Digital mammography. Right breast, MLO projection. Patient age 57.
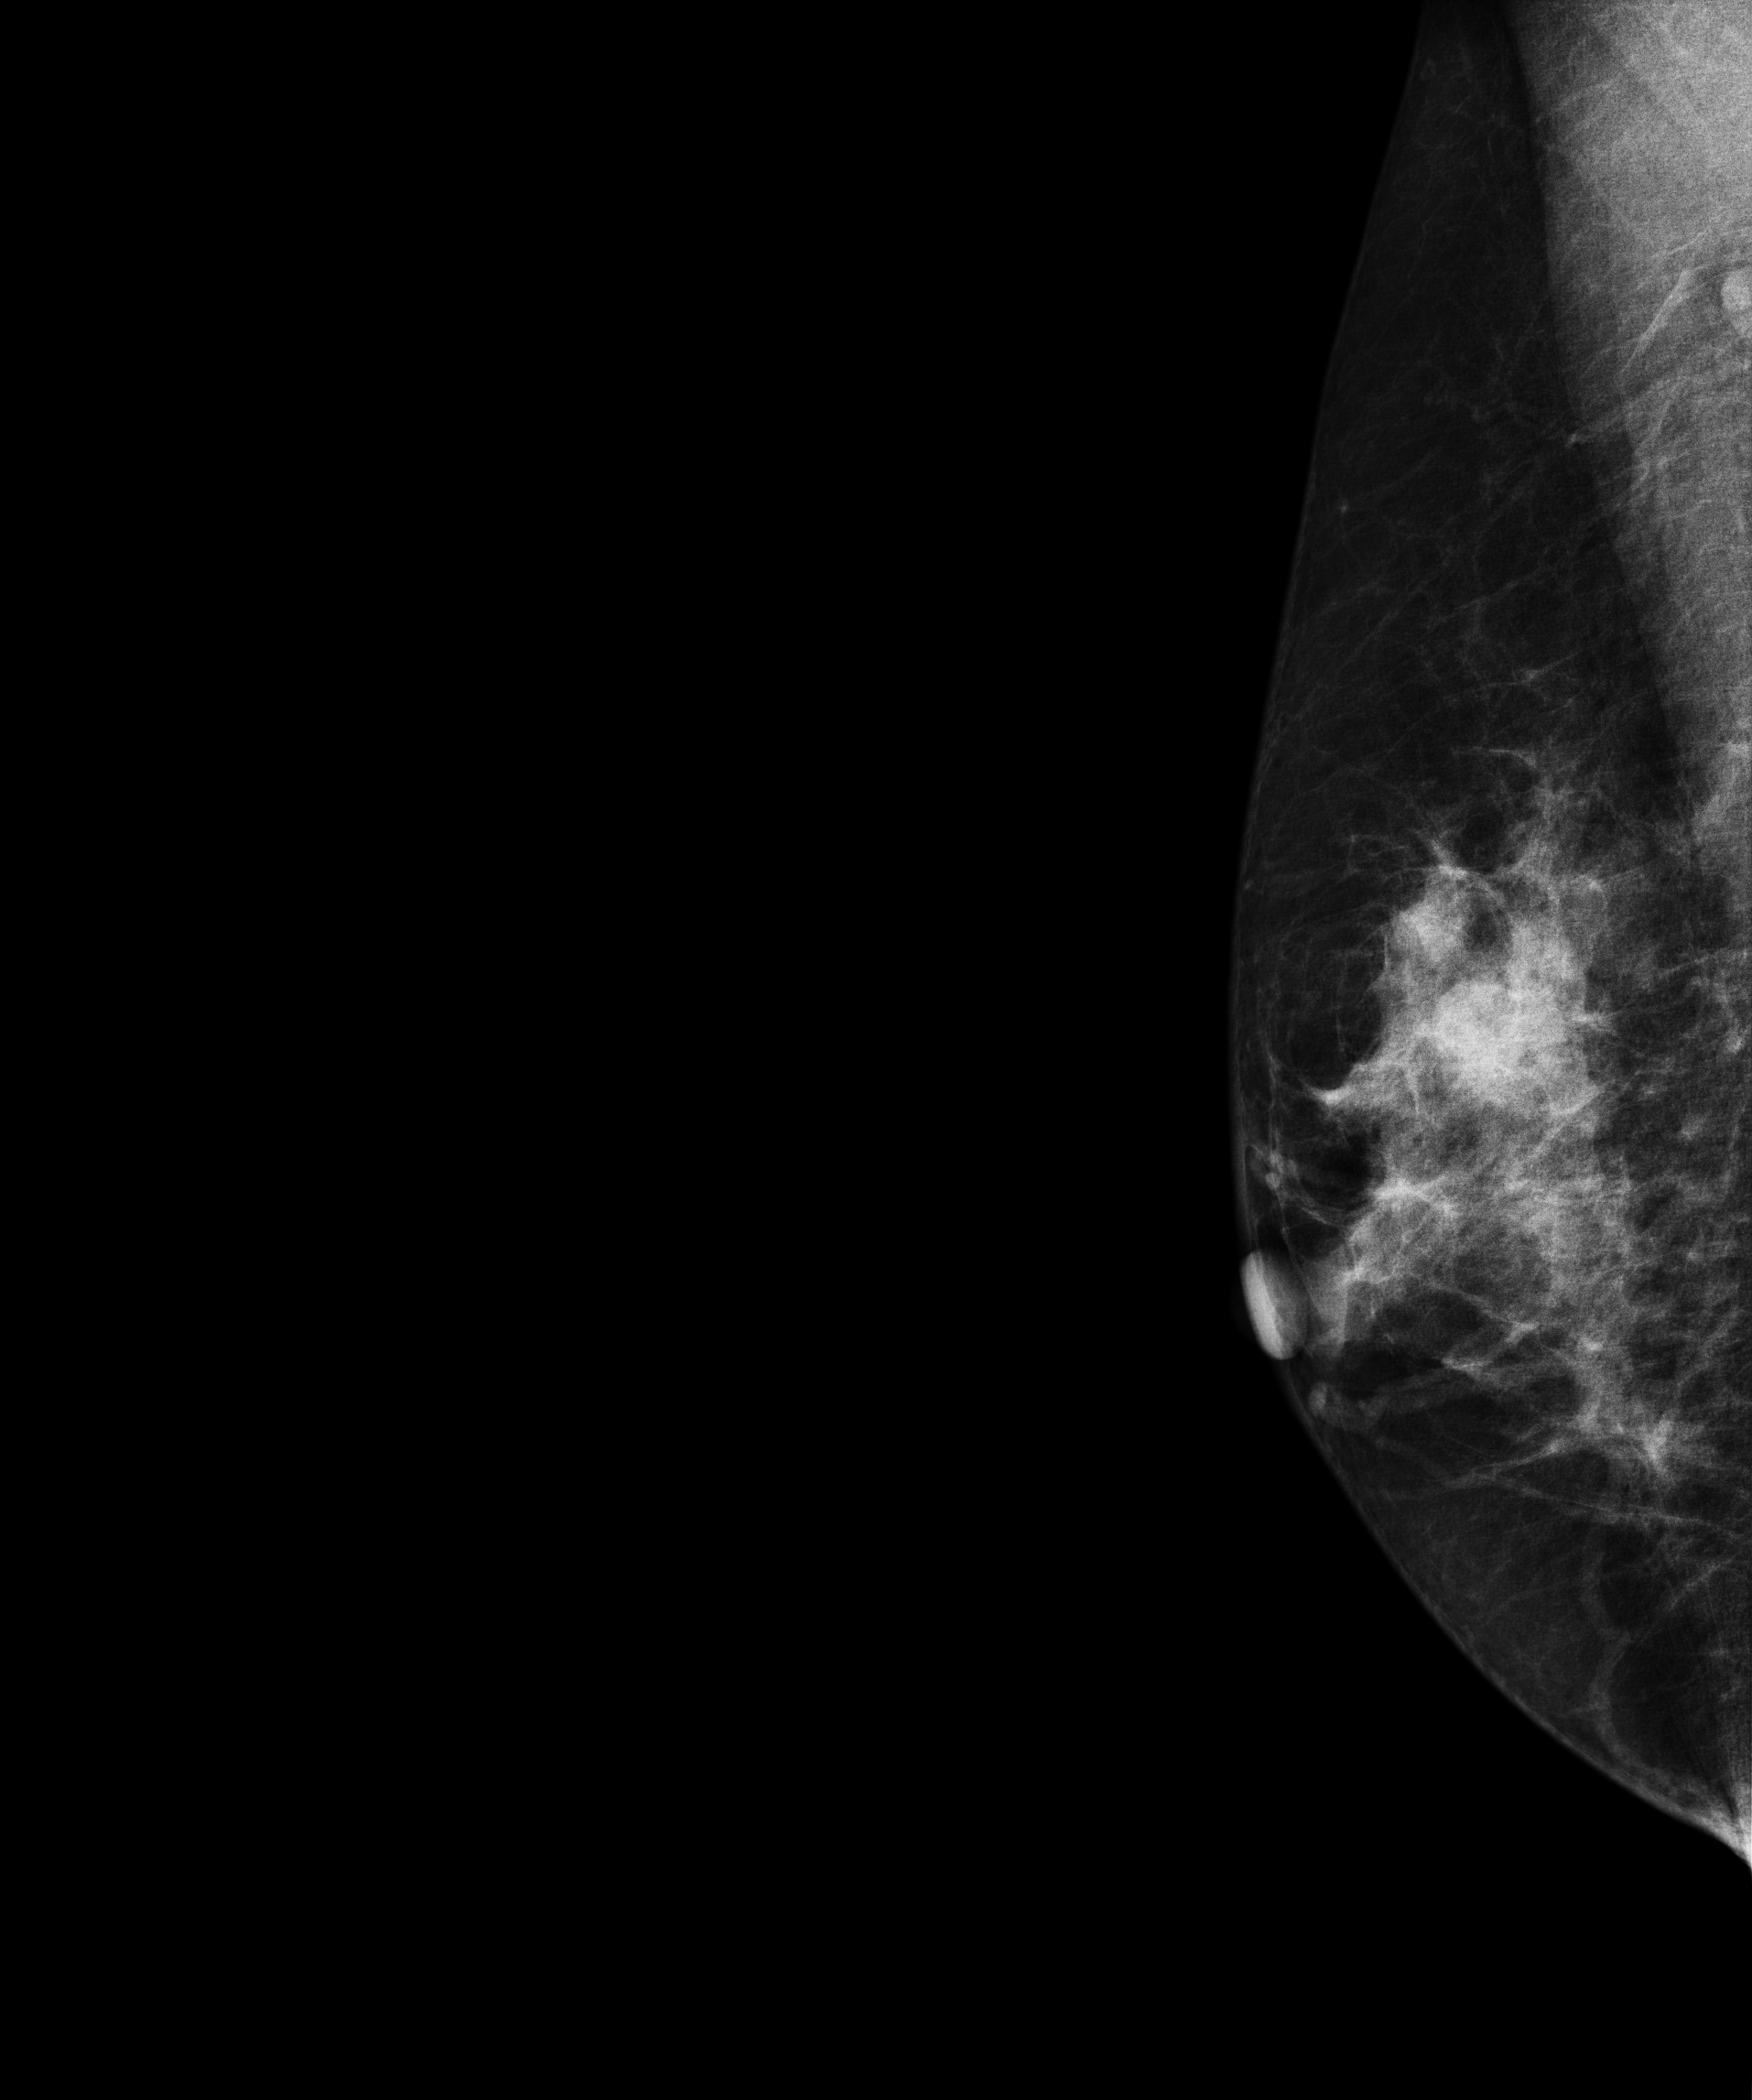
This breast has a mass, biopsy-proven malignant. Molecular subtype: luminal B.